Digital mammography. Left breast, cranio-caudal projection. 46 y/o patient.
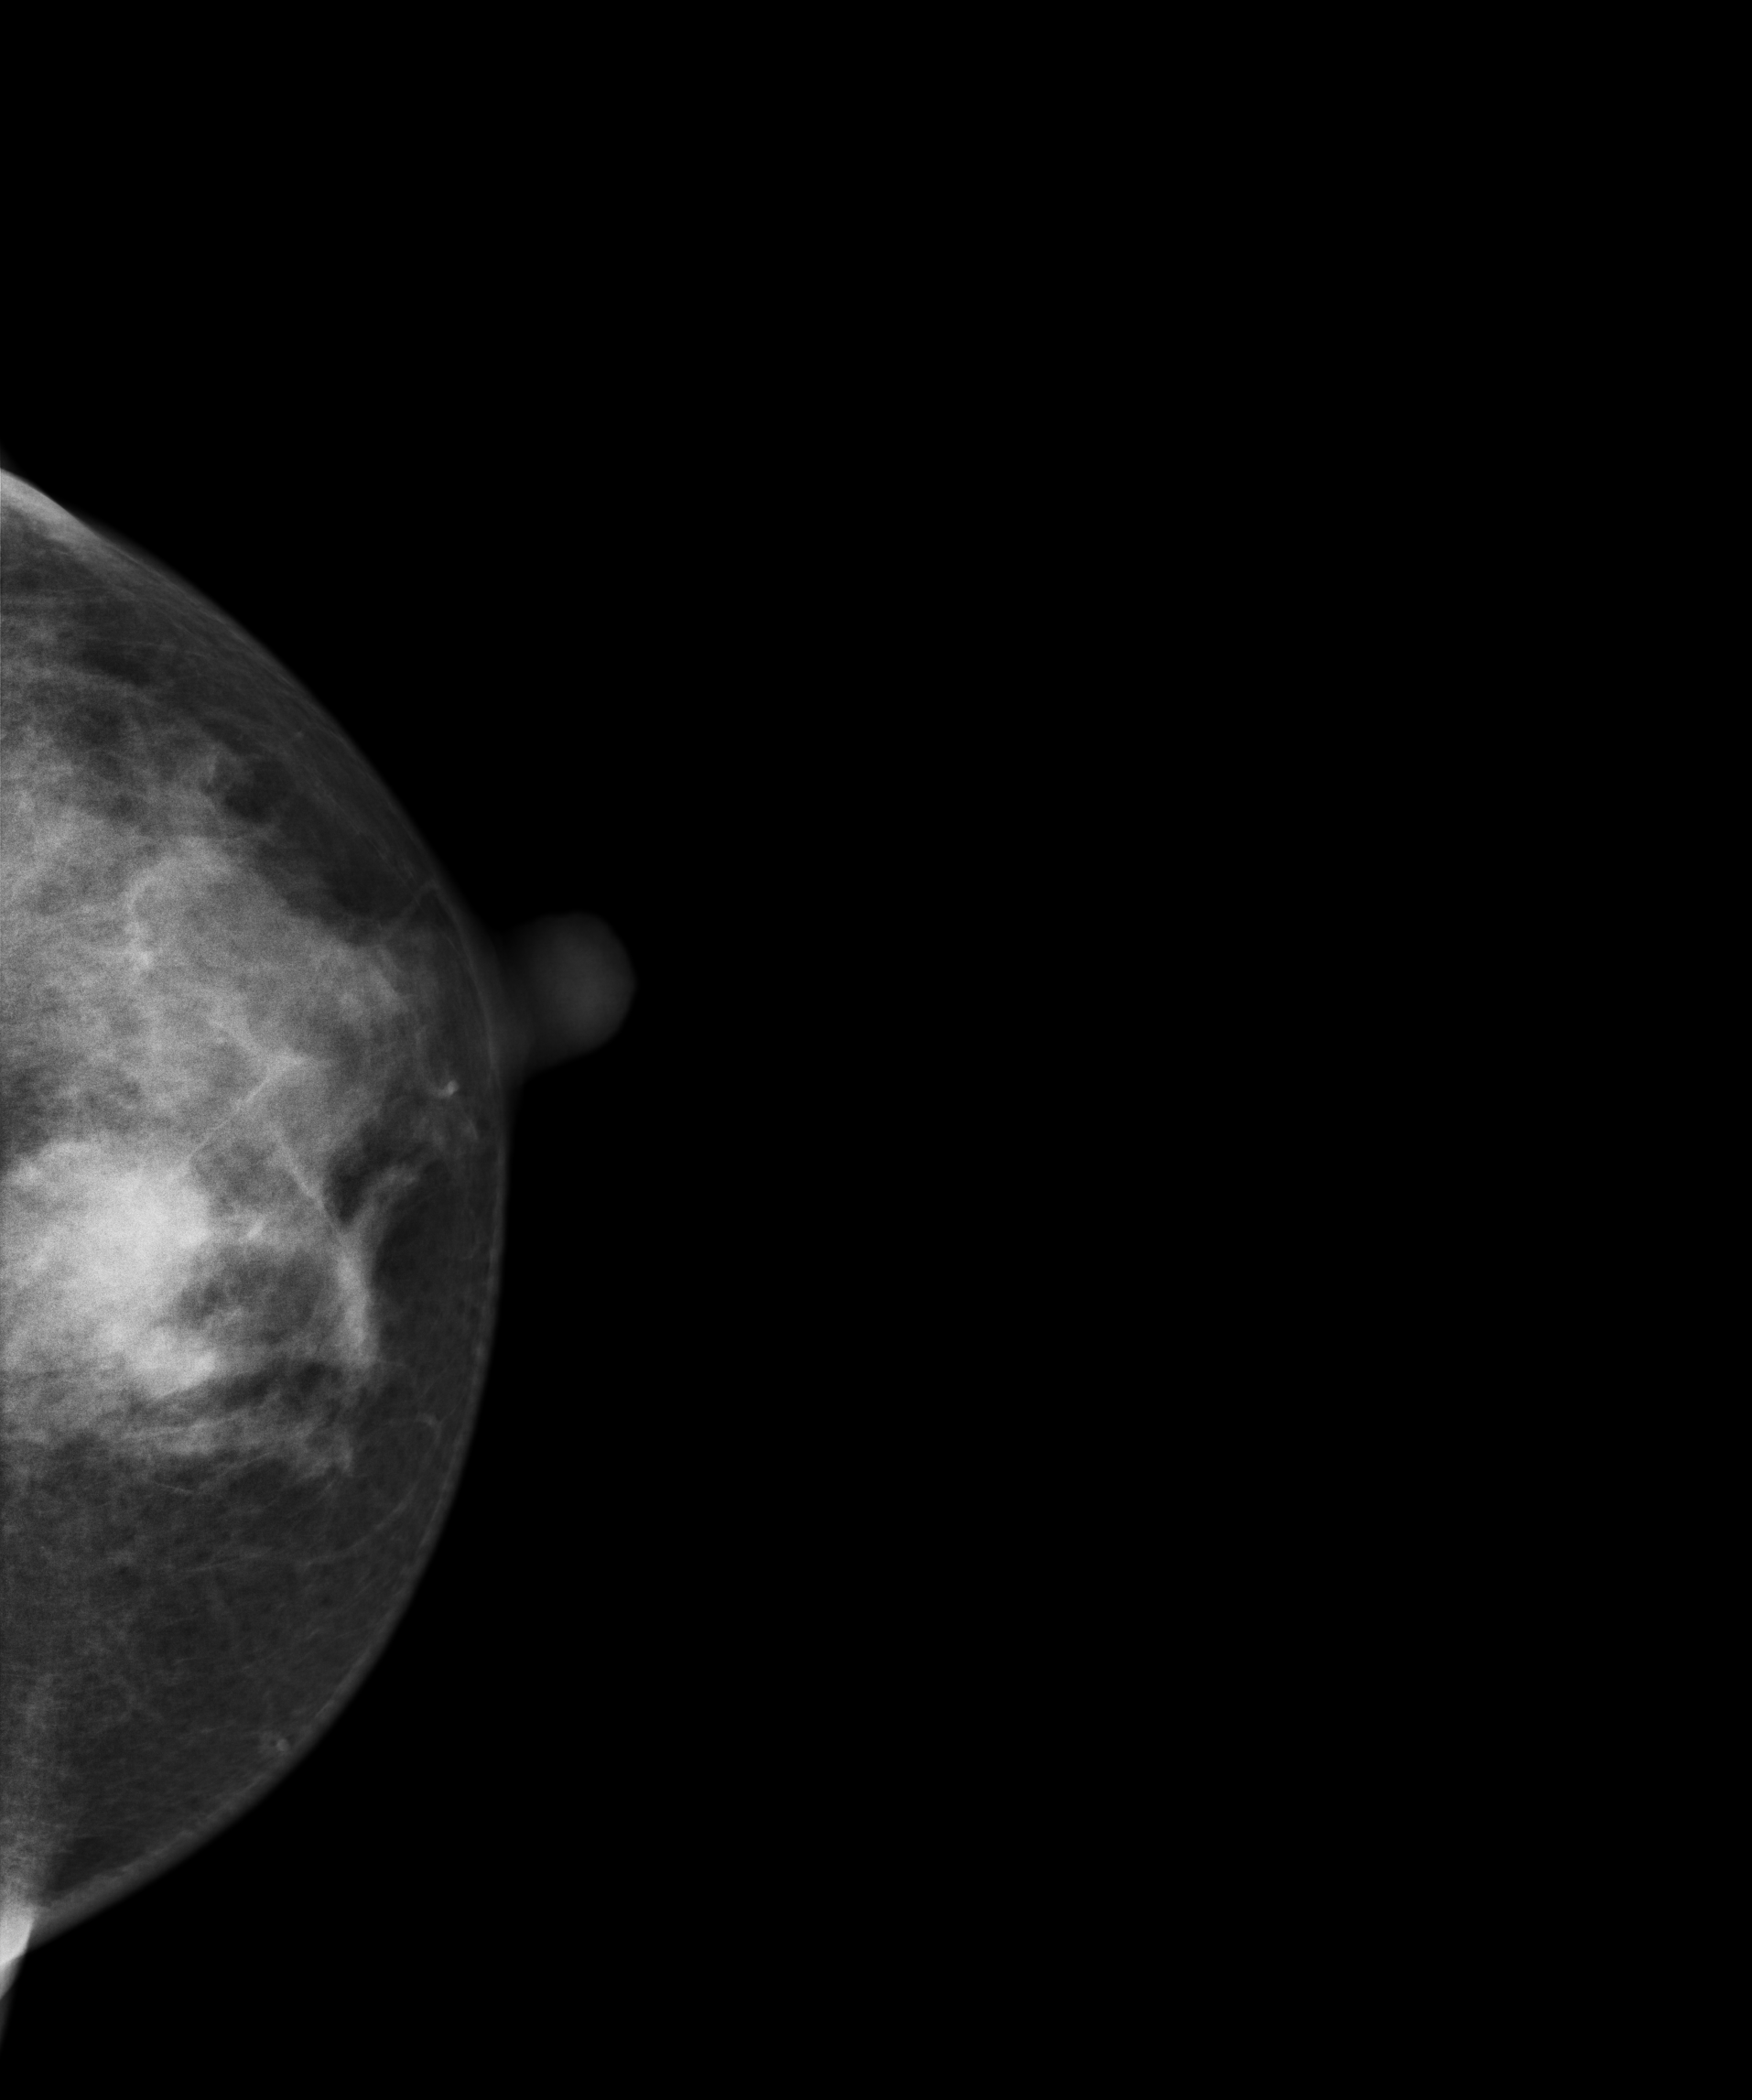
This breast has a mass, pathology-confirmed malignant. Molecular subtype: triple-negative.